Right-breast mammogram, CC. Patient age 49.
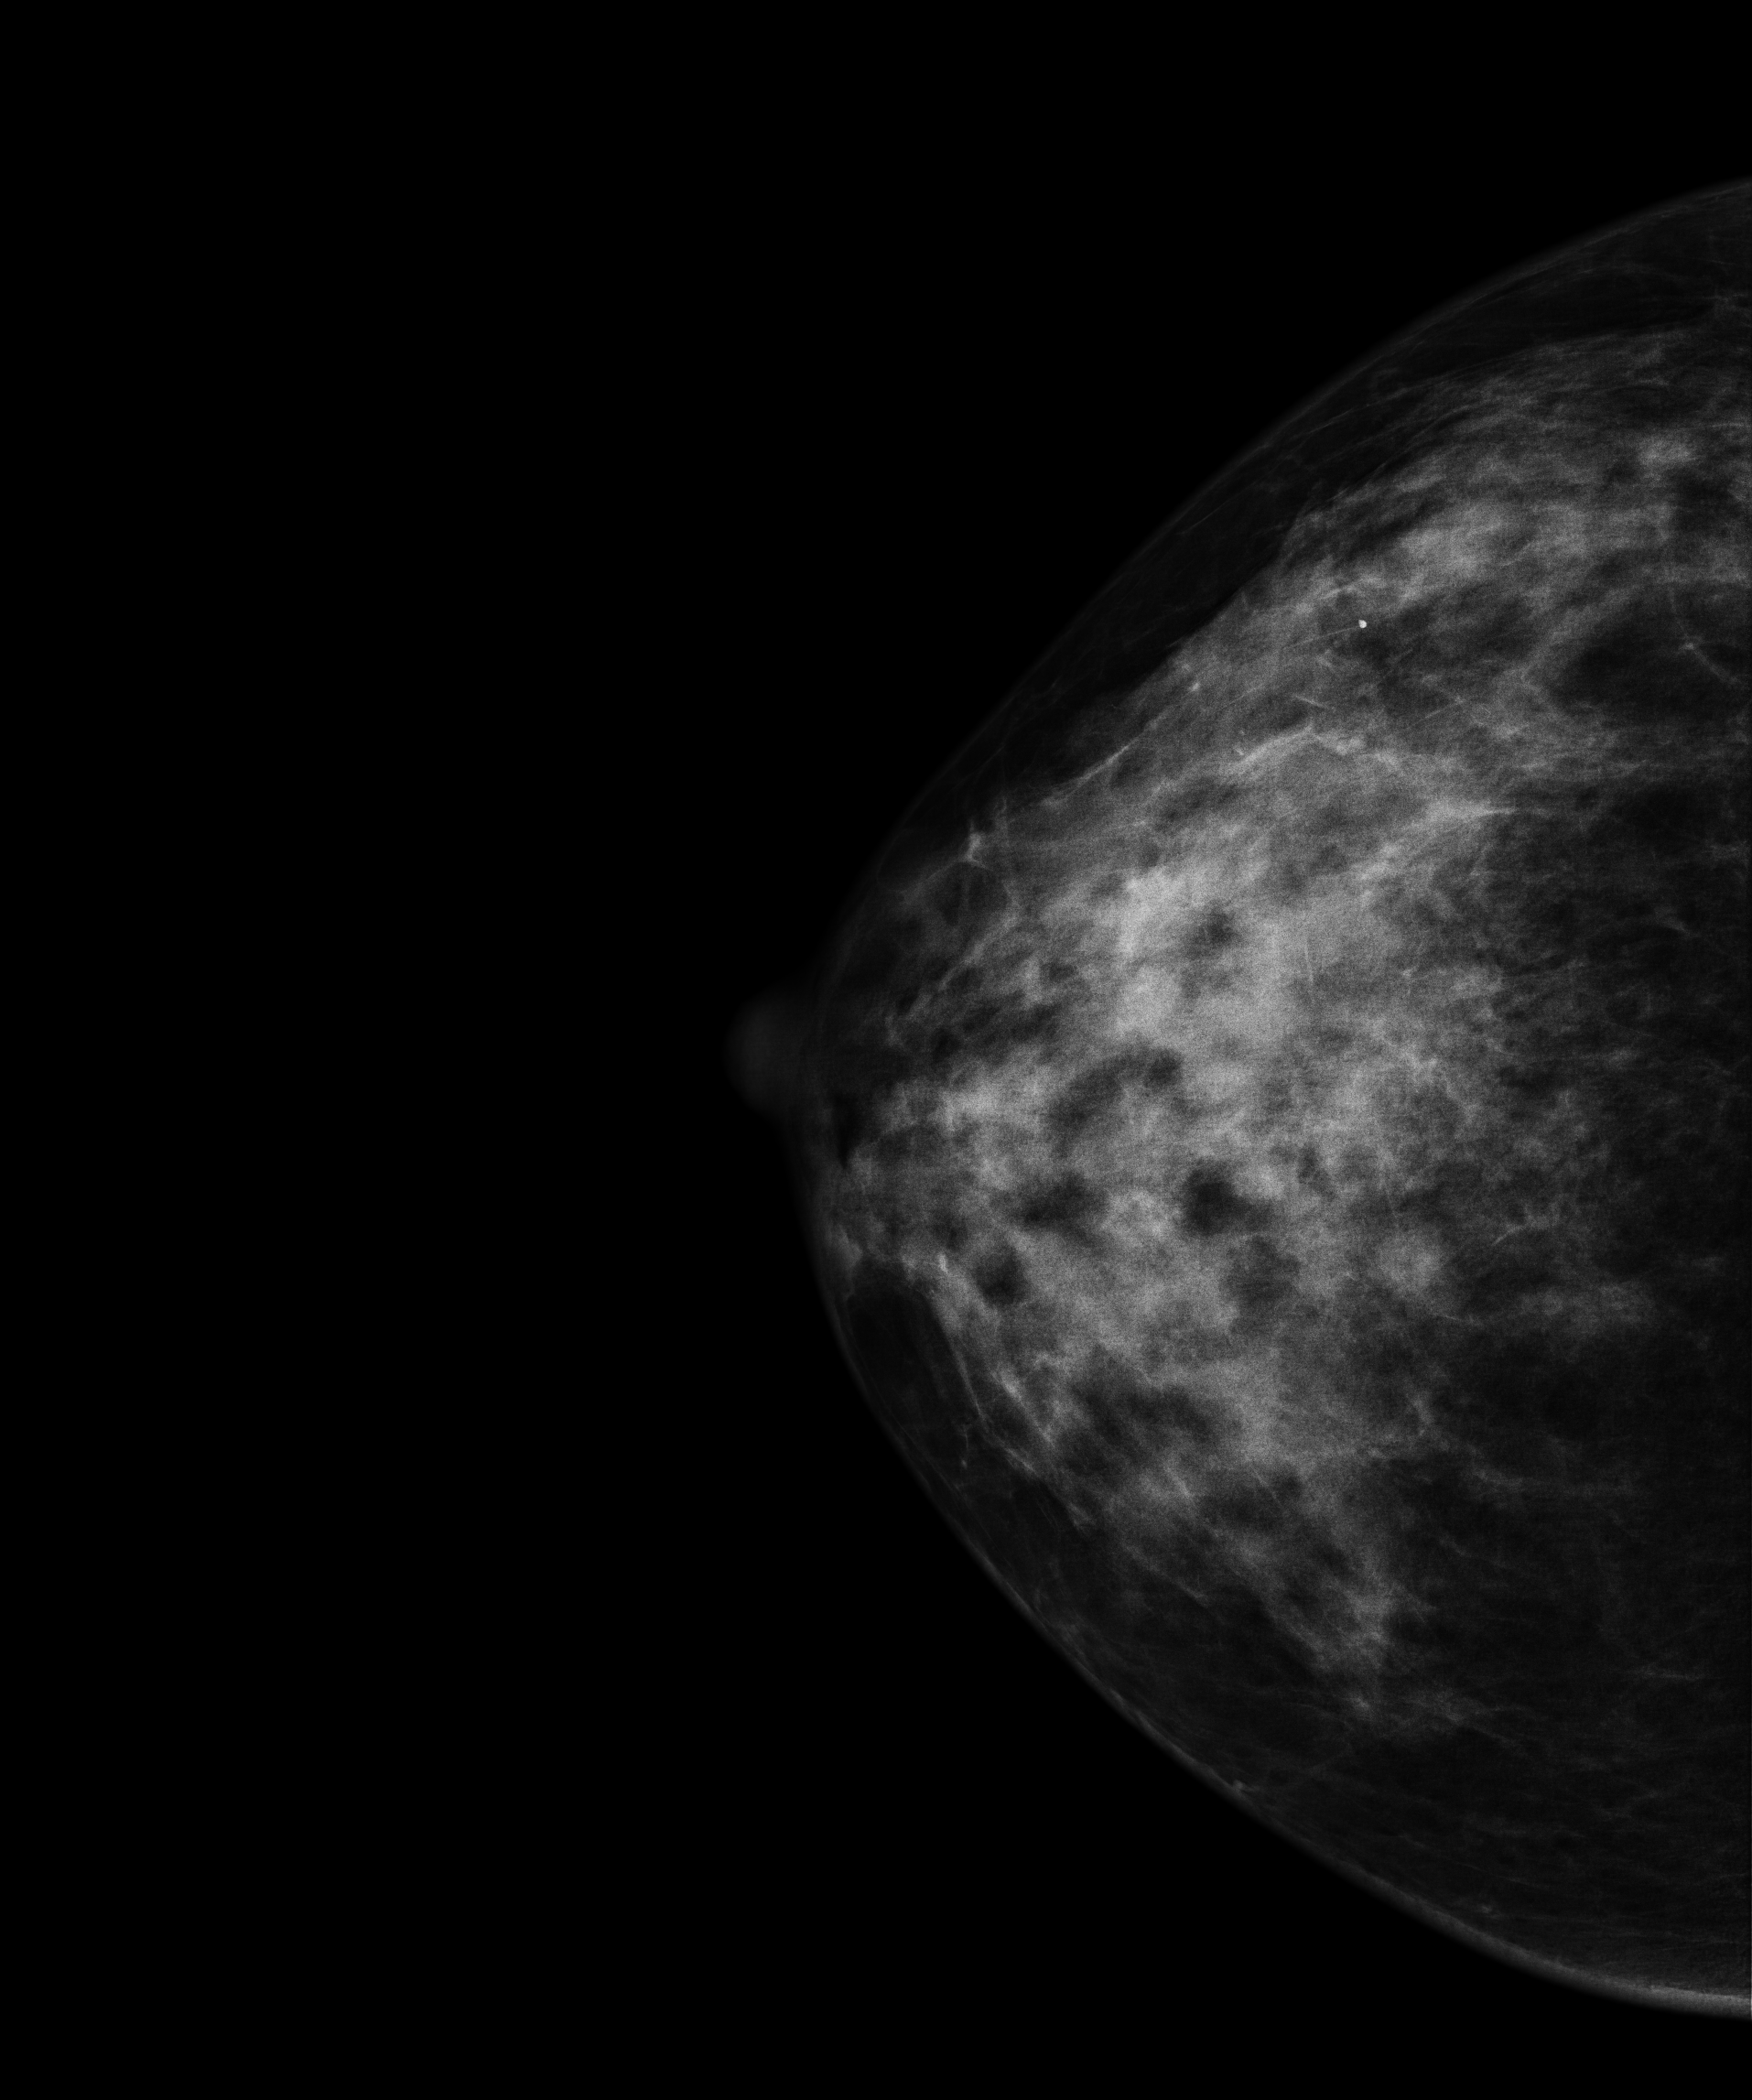
This breast has a mass, pathology-confirmed malignant. Molecular subtype: luminal B.